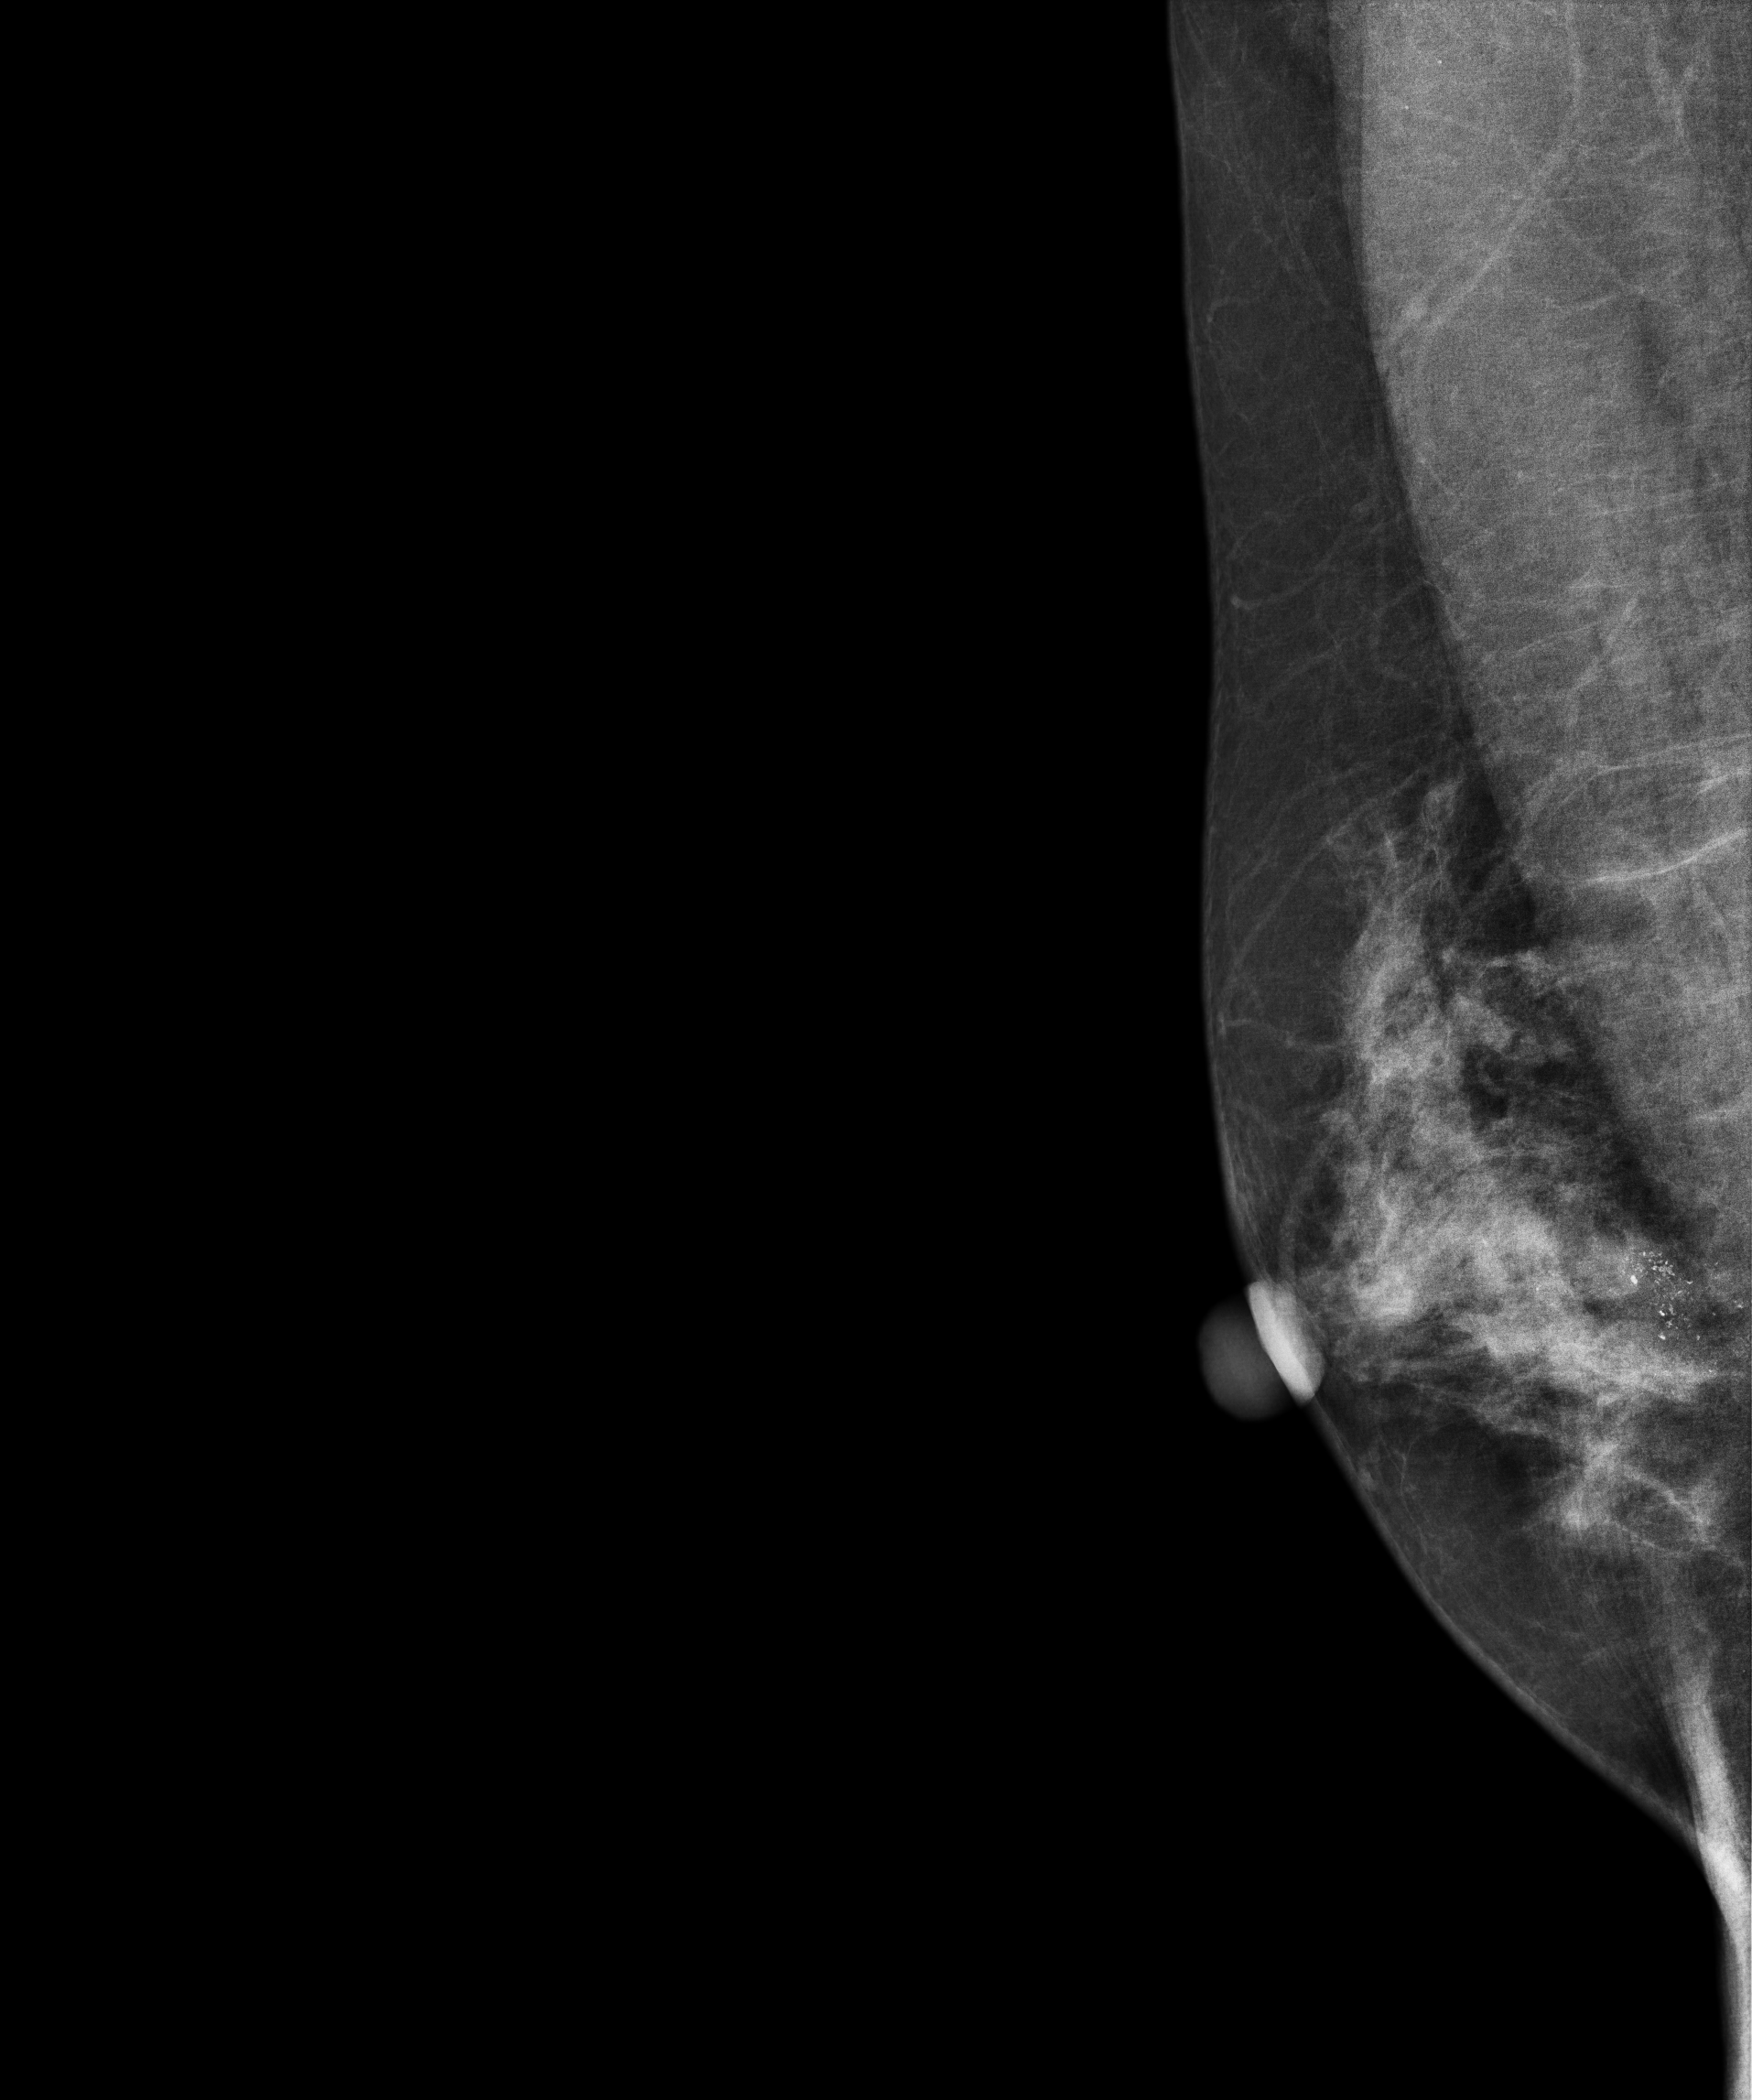
Digital mammography. Right breast, MLO projection. 45-year-old patient.
This breast has calcifications, biopsy-proven malignant.